Digital mammography. Left breast, MLO projection. 34 y/o patient.
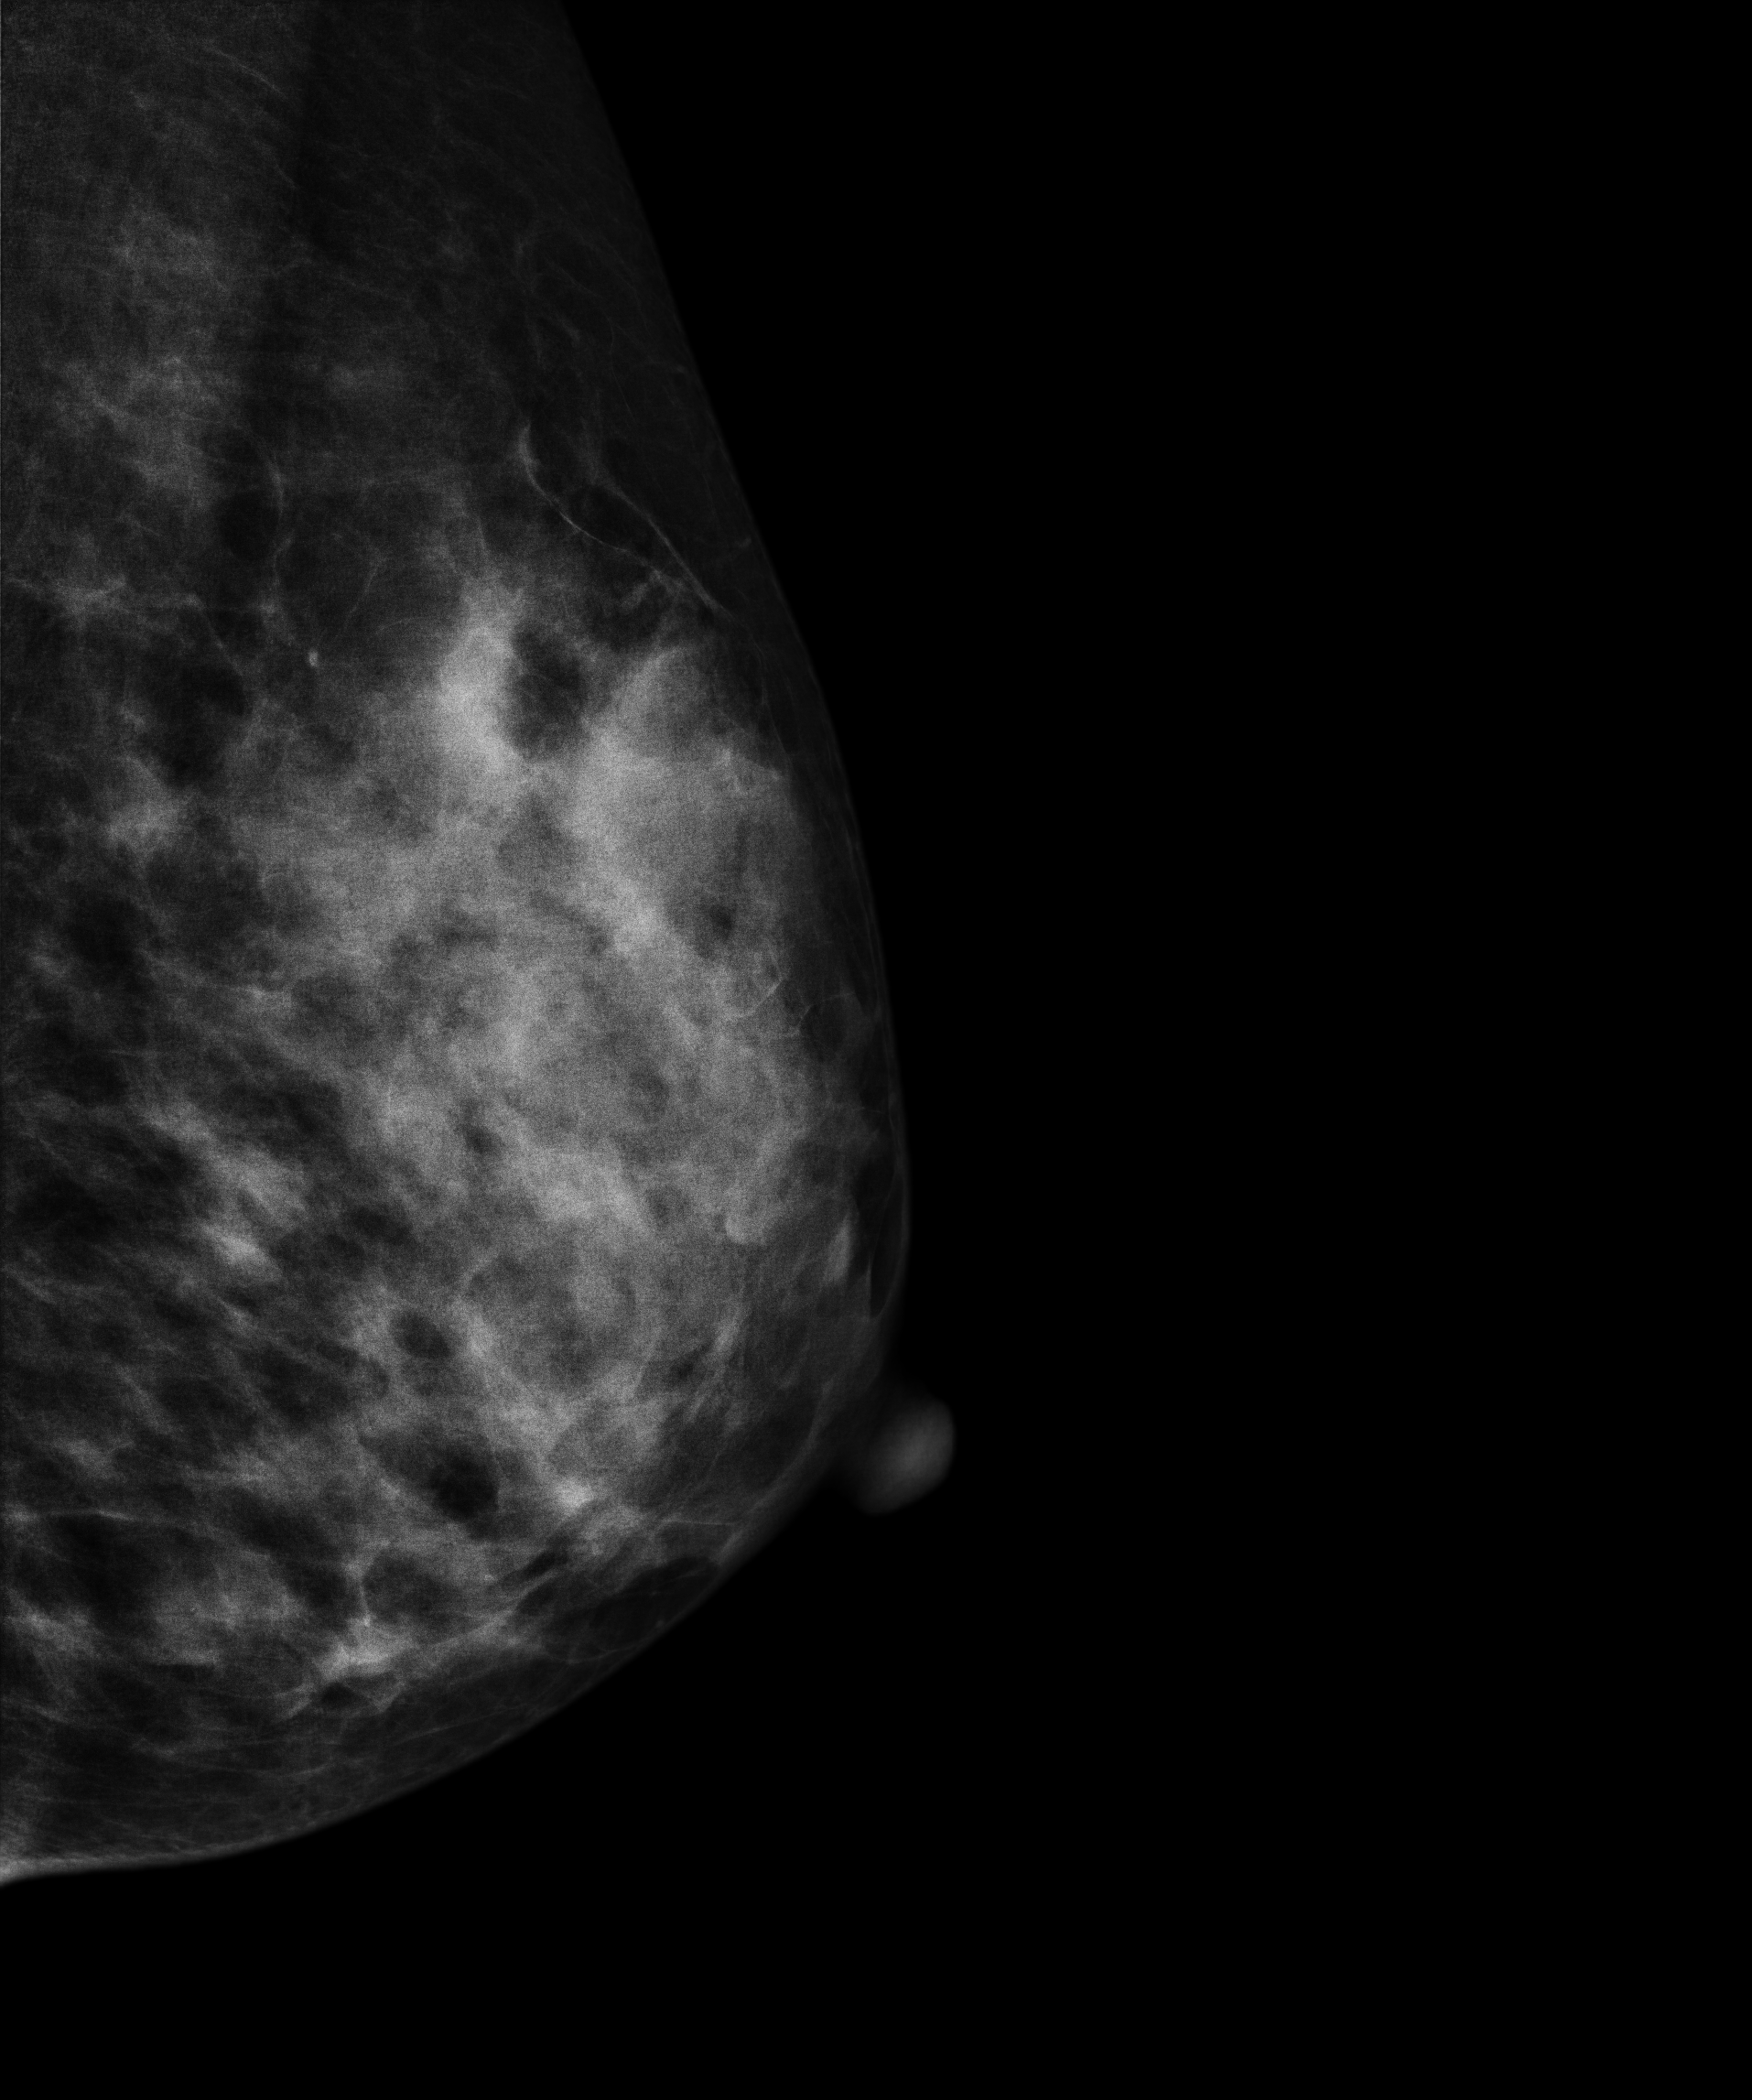
Contralateral breast — no documented abnormality on this side.